Mammogram, left breast, MLO view. Patient age 46.
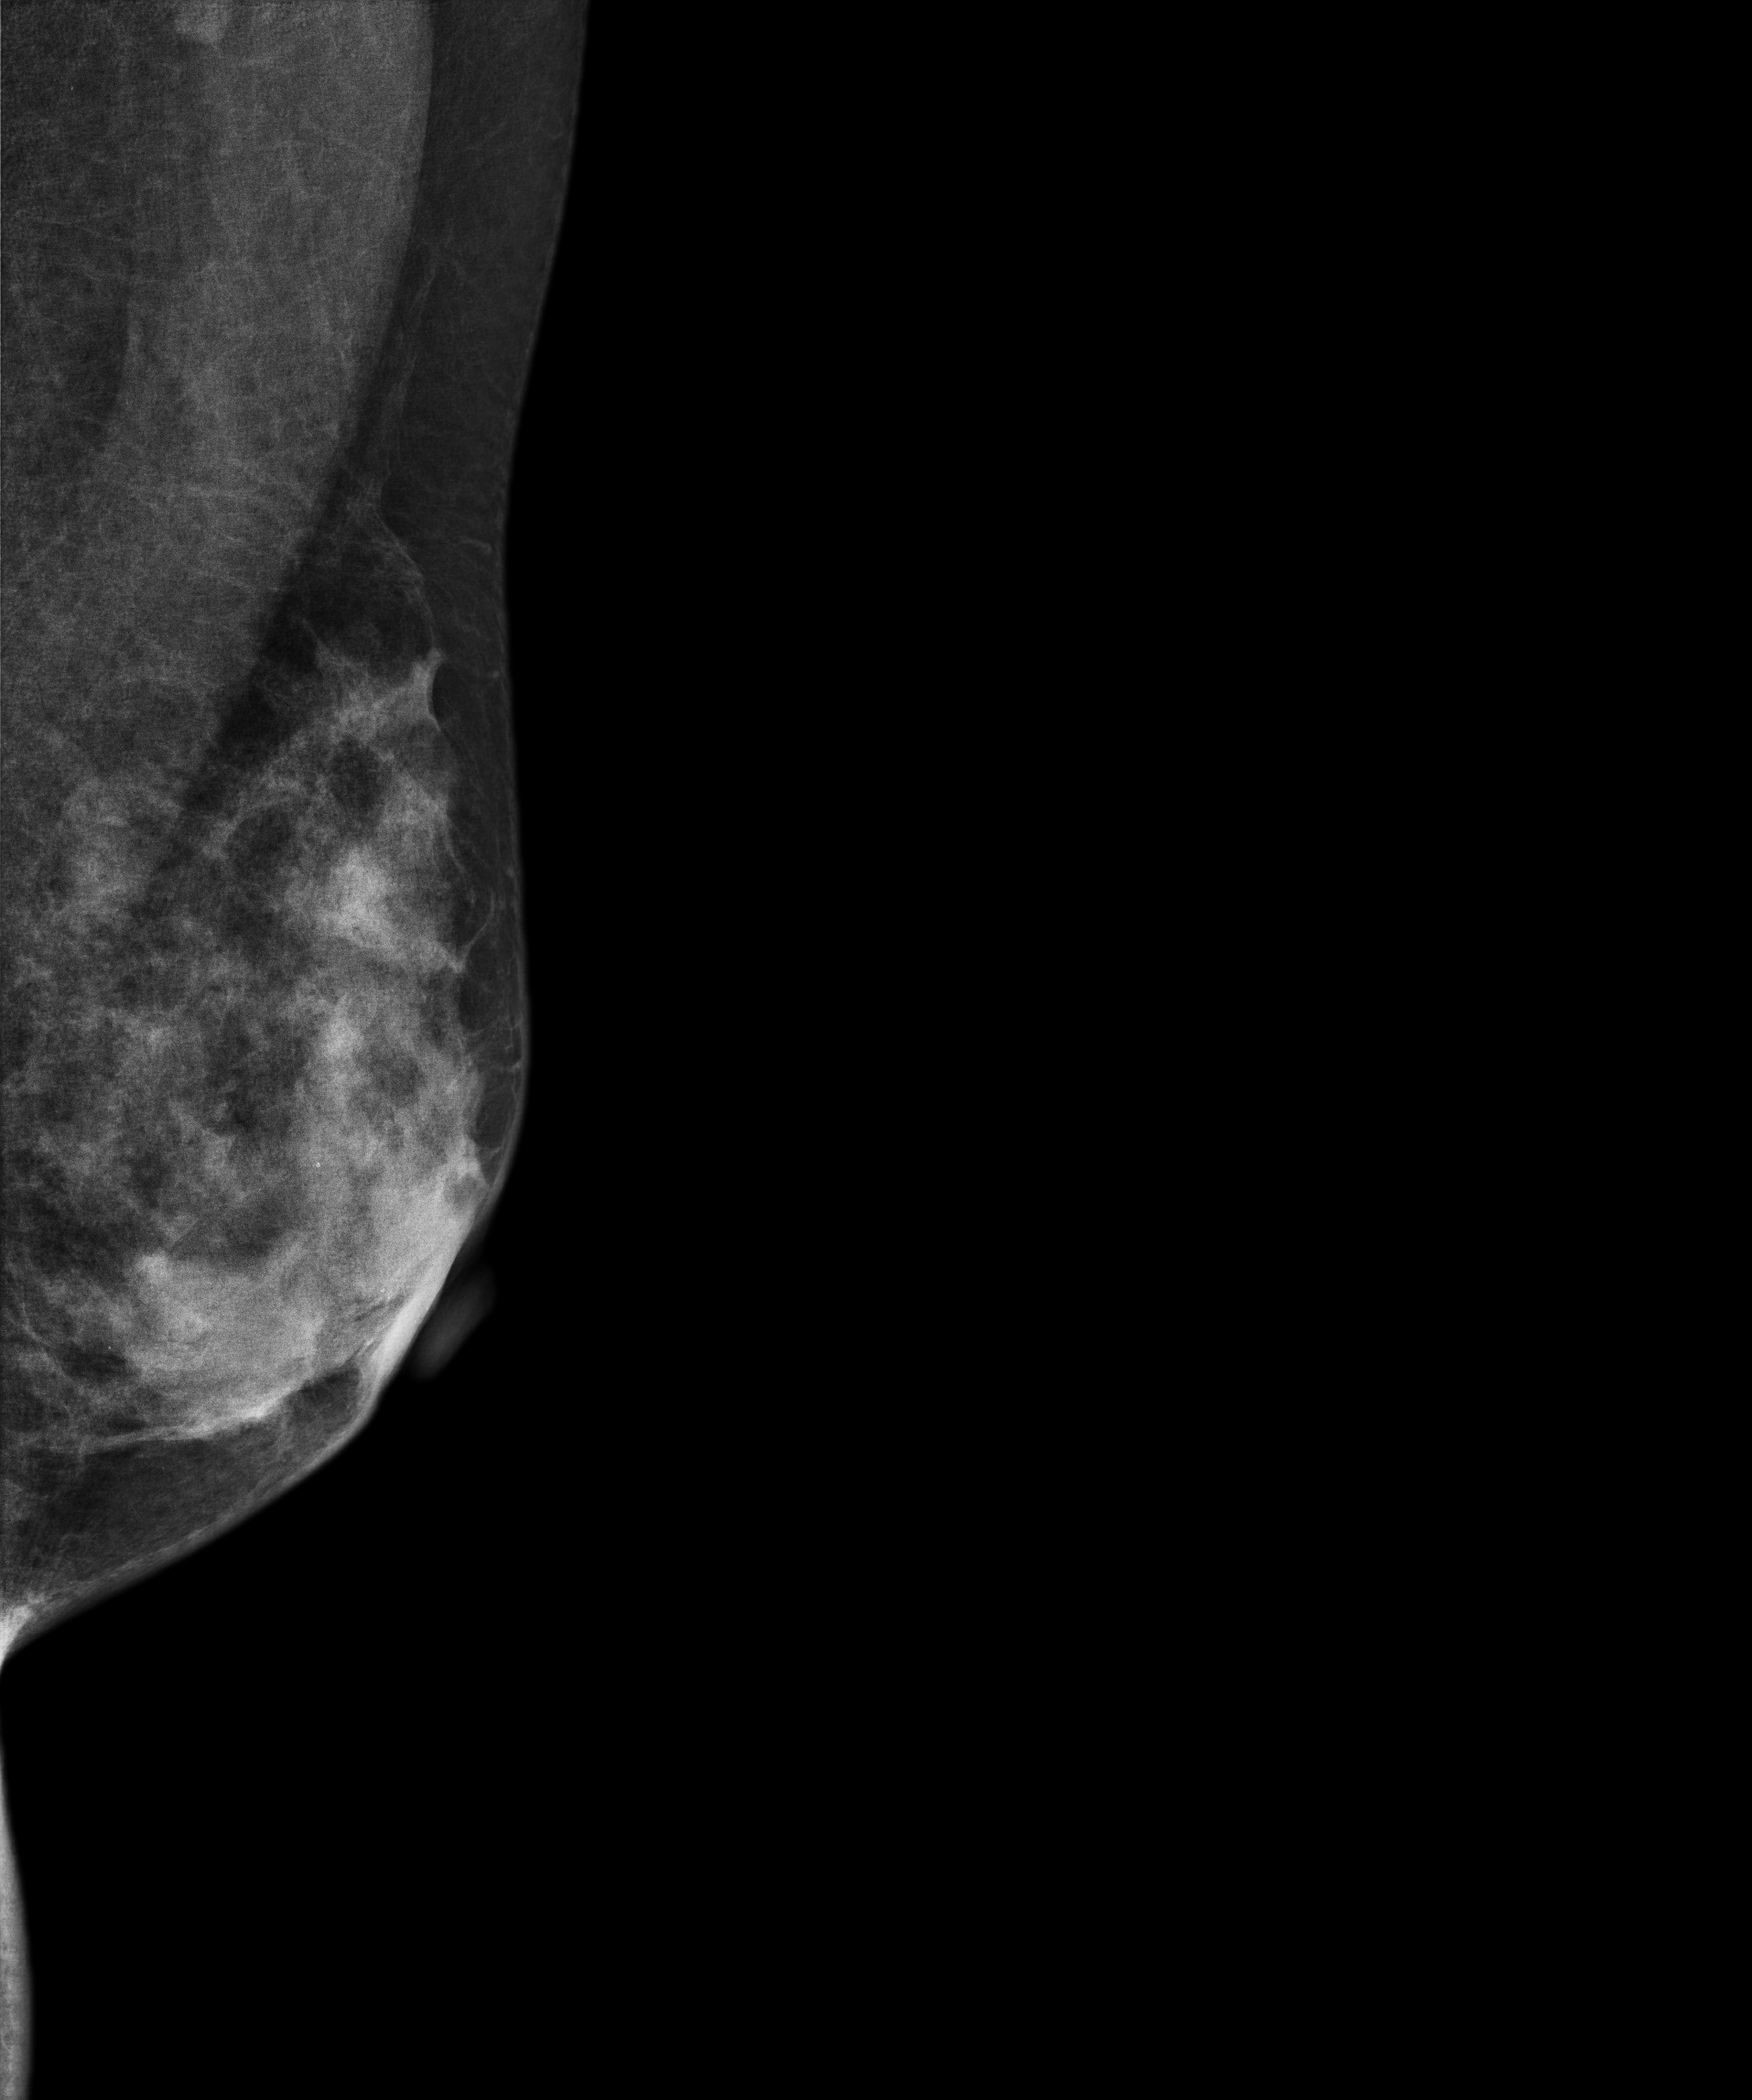
This breast has a mass, biopsy-confirmed malignant. Molecular subtype: luminal A.